Mammogram — left cranio-caudal. 56-year-old patient.
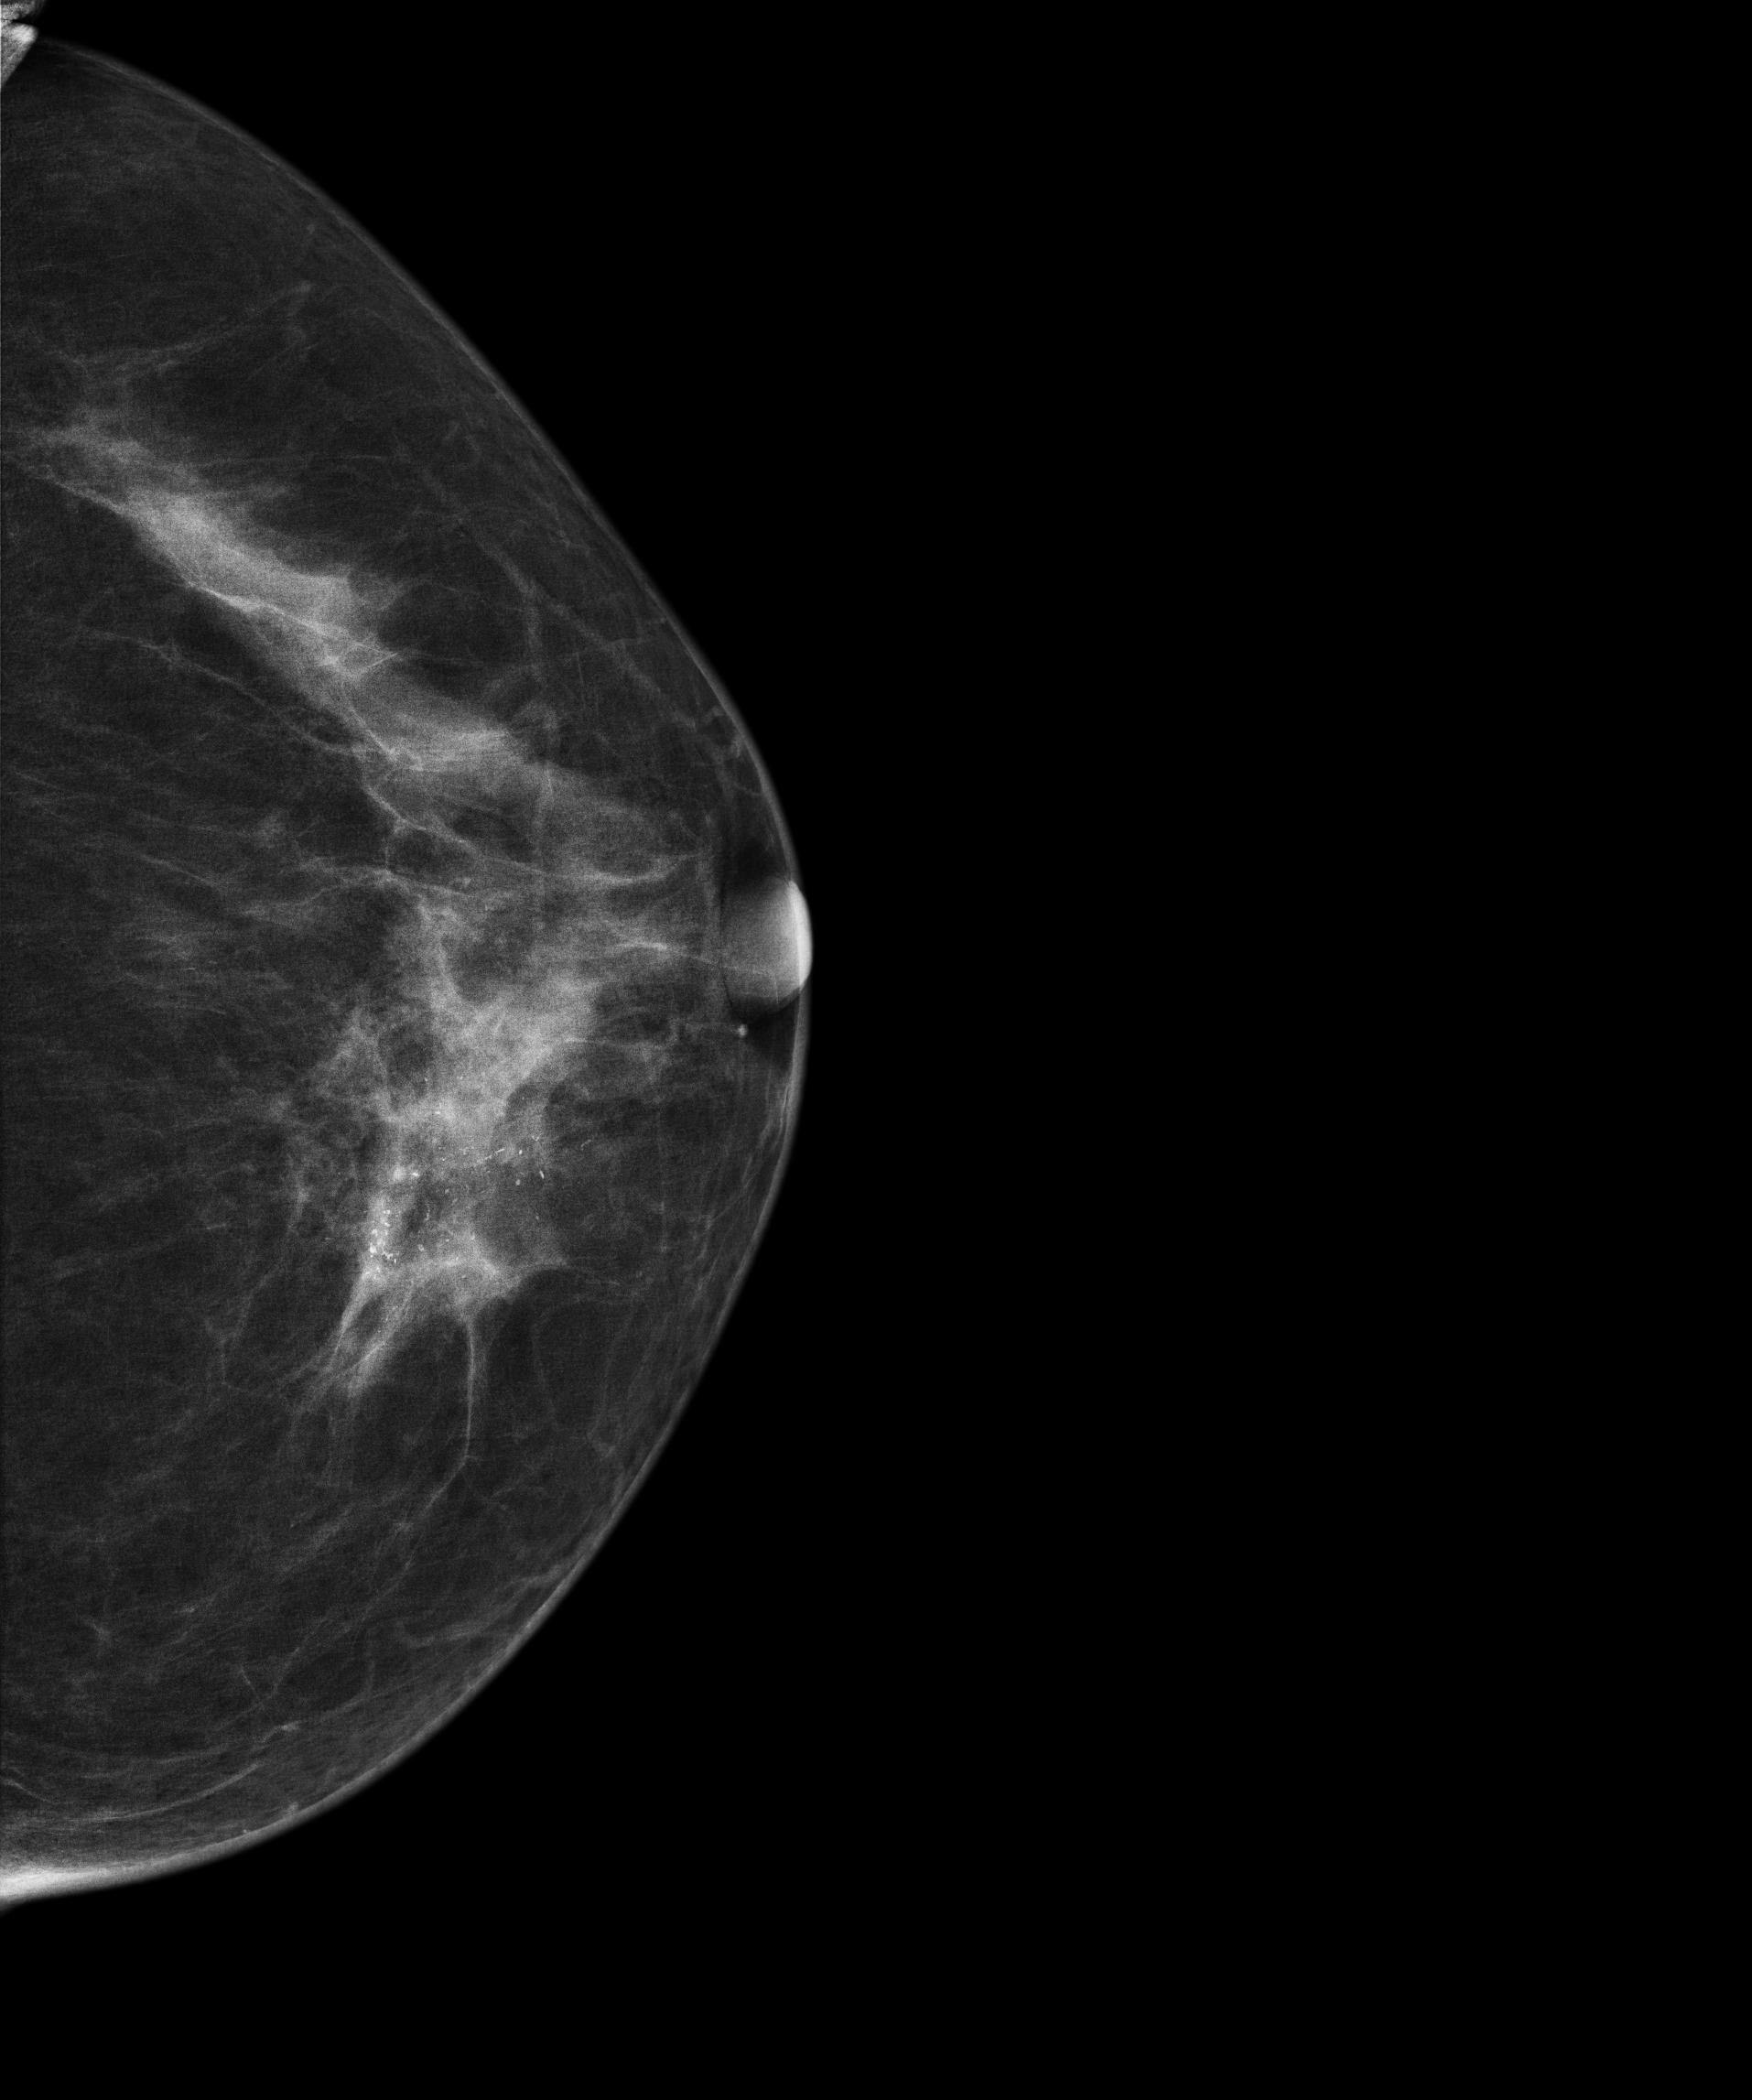
This breast has calcifications, histologically confirmed malignant. Molecular subtype: triple-negative.